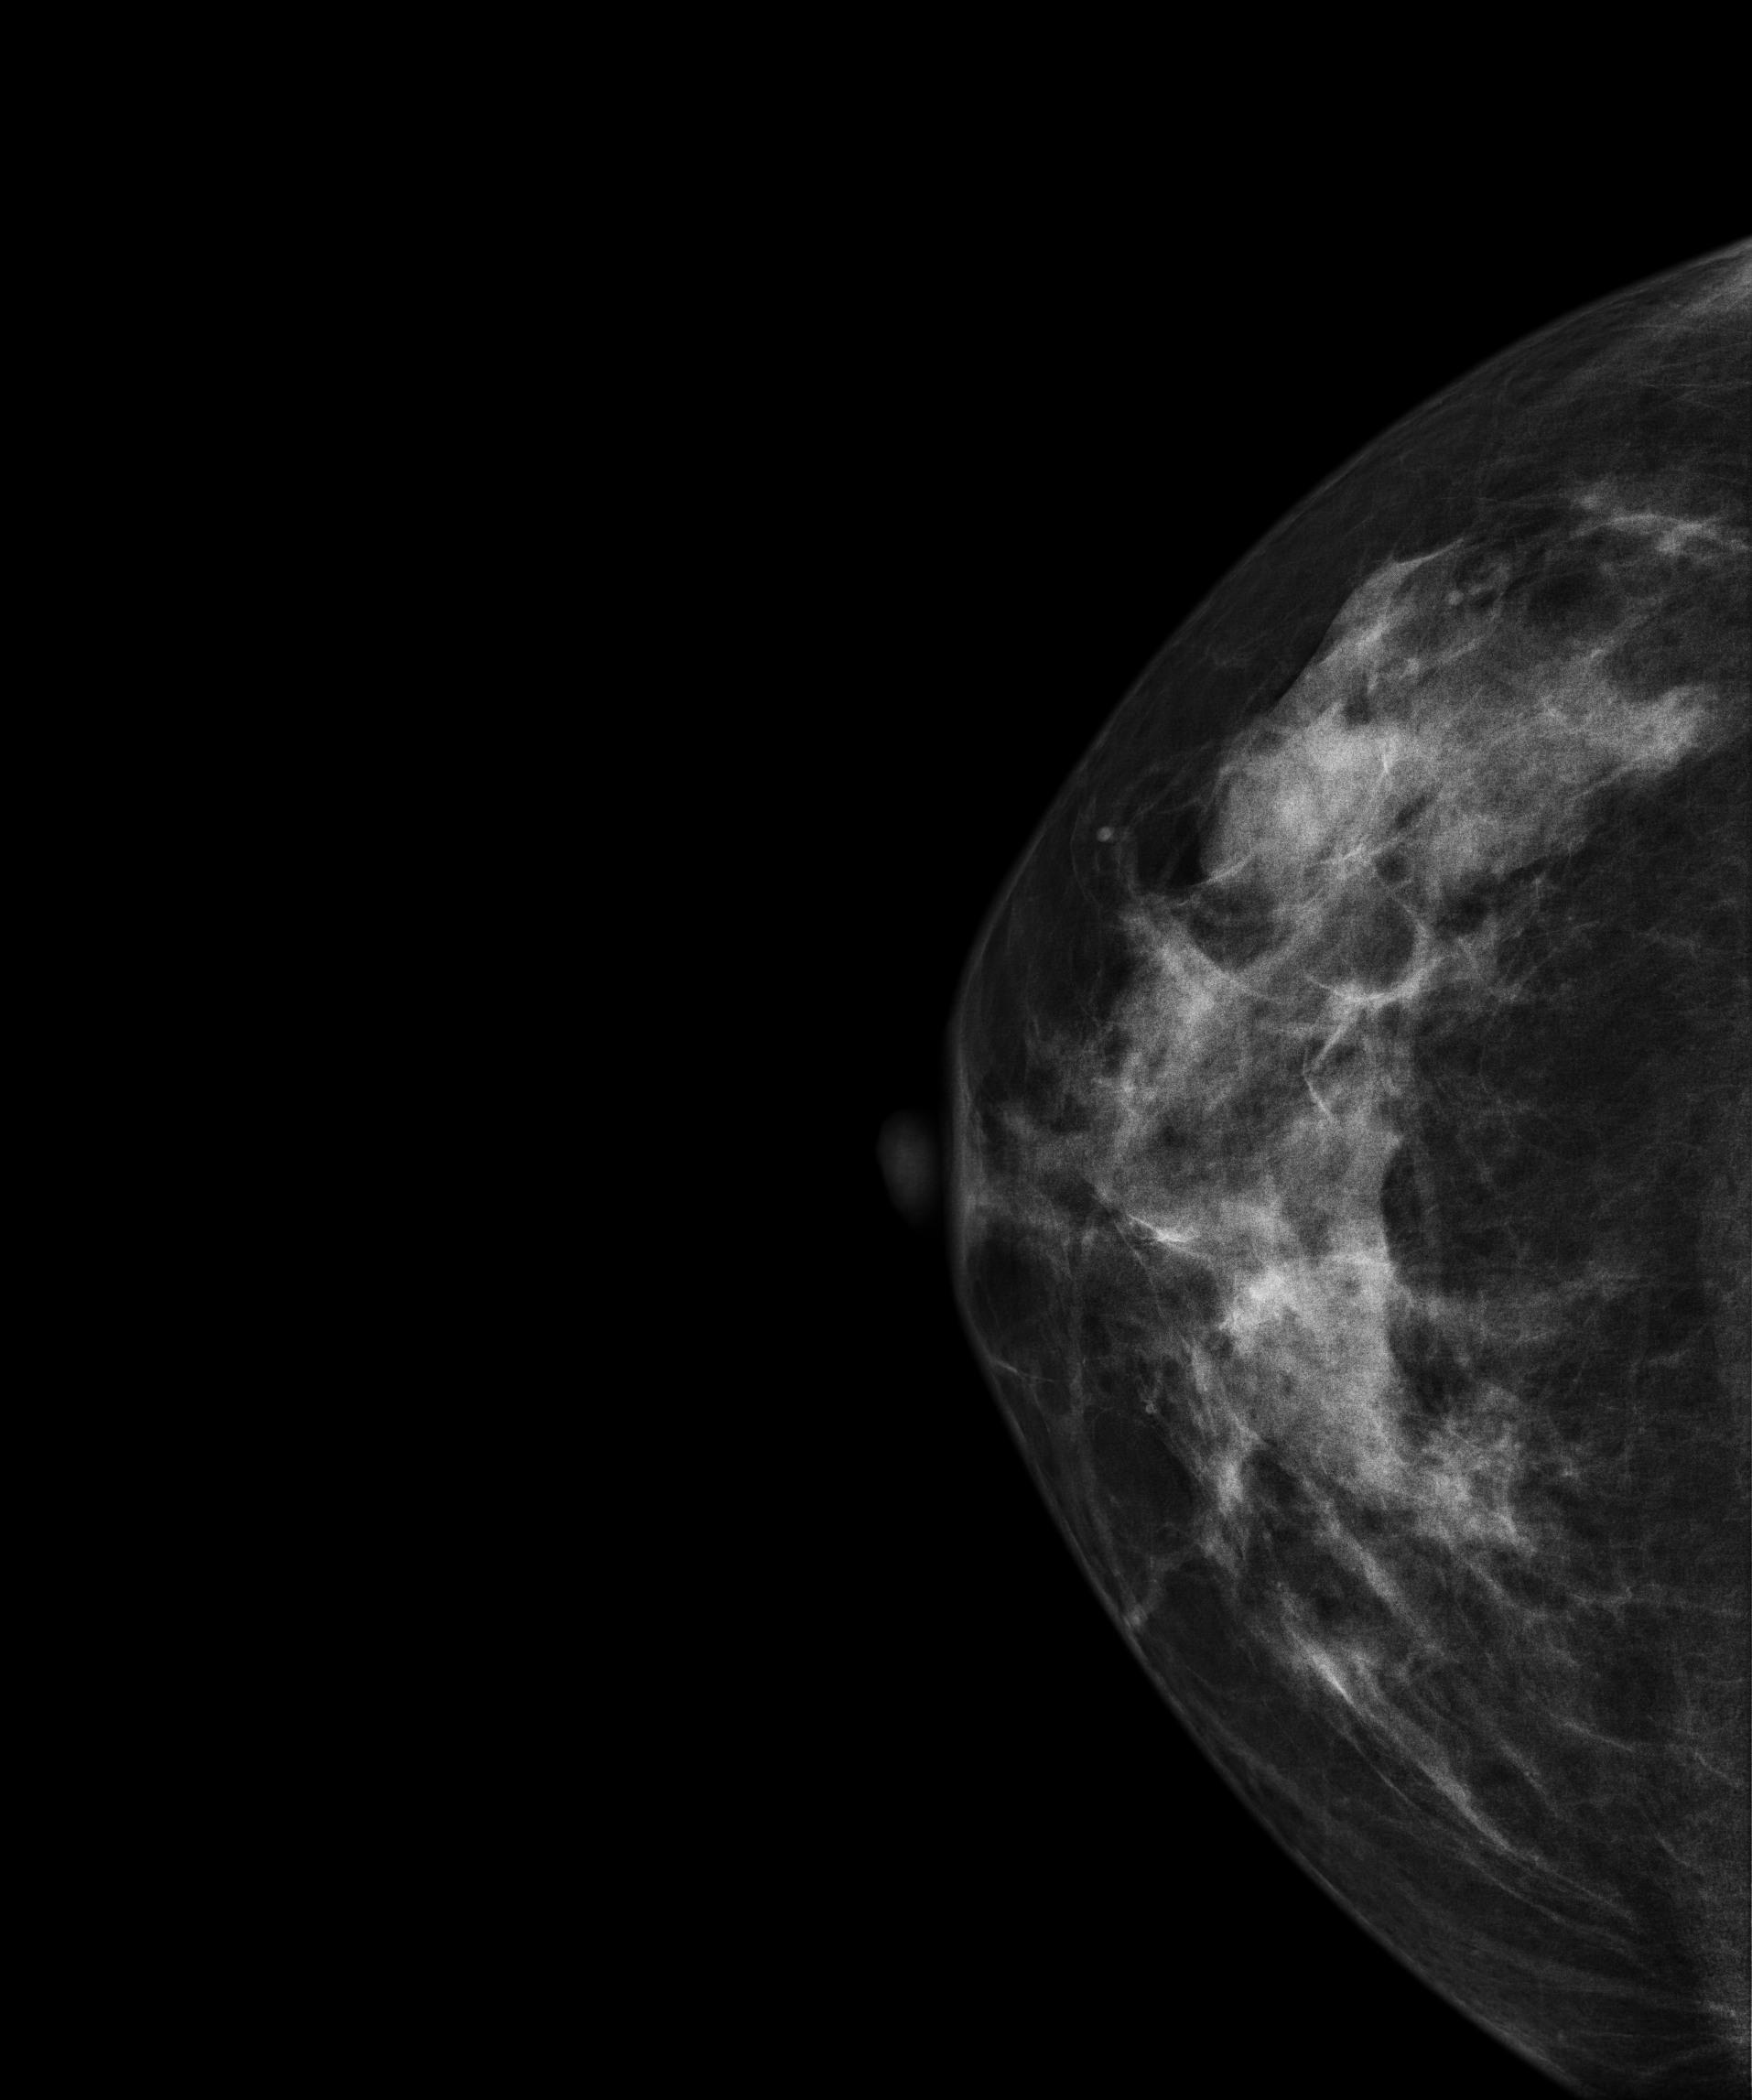
Right-breast mammogram, cranio-caudal. 58 y/o patient.
Contralateral breast — no documented abnormality on this side.